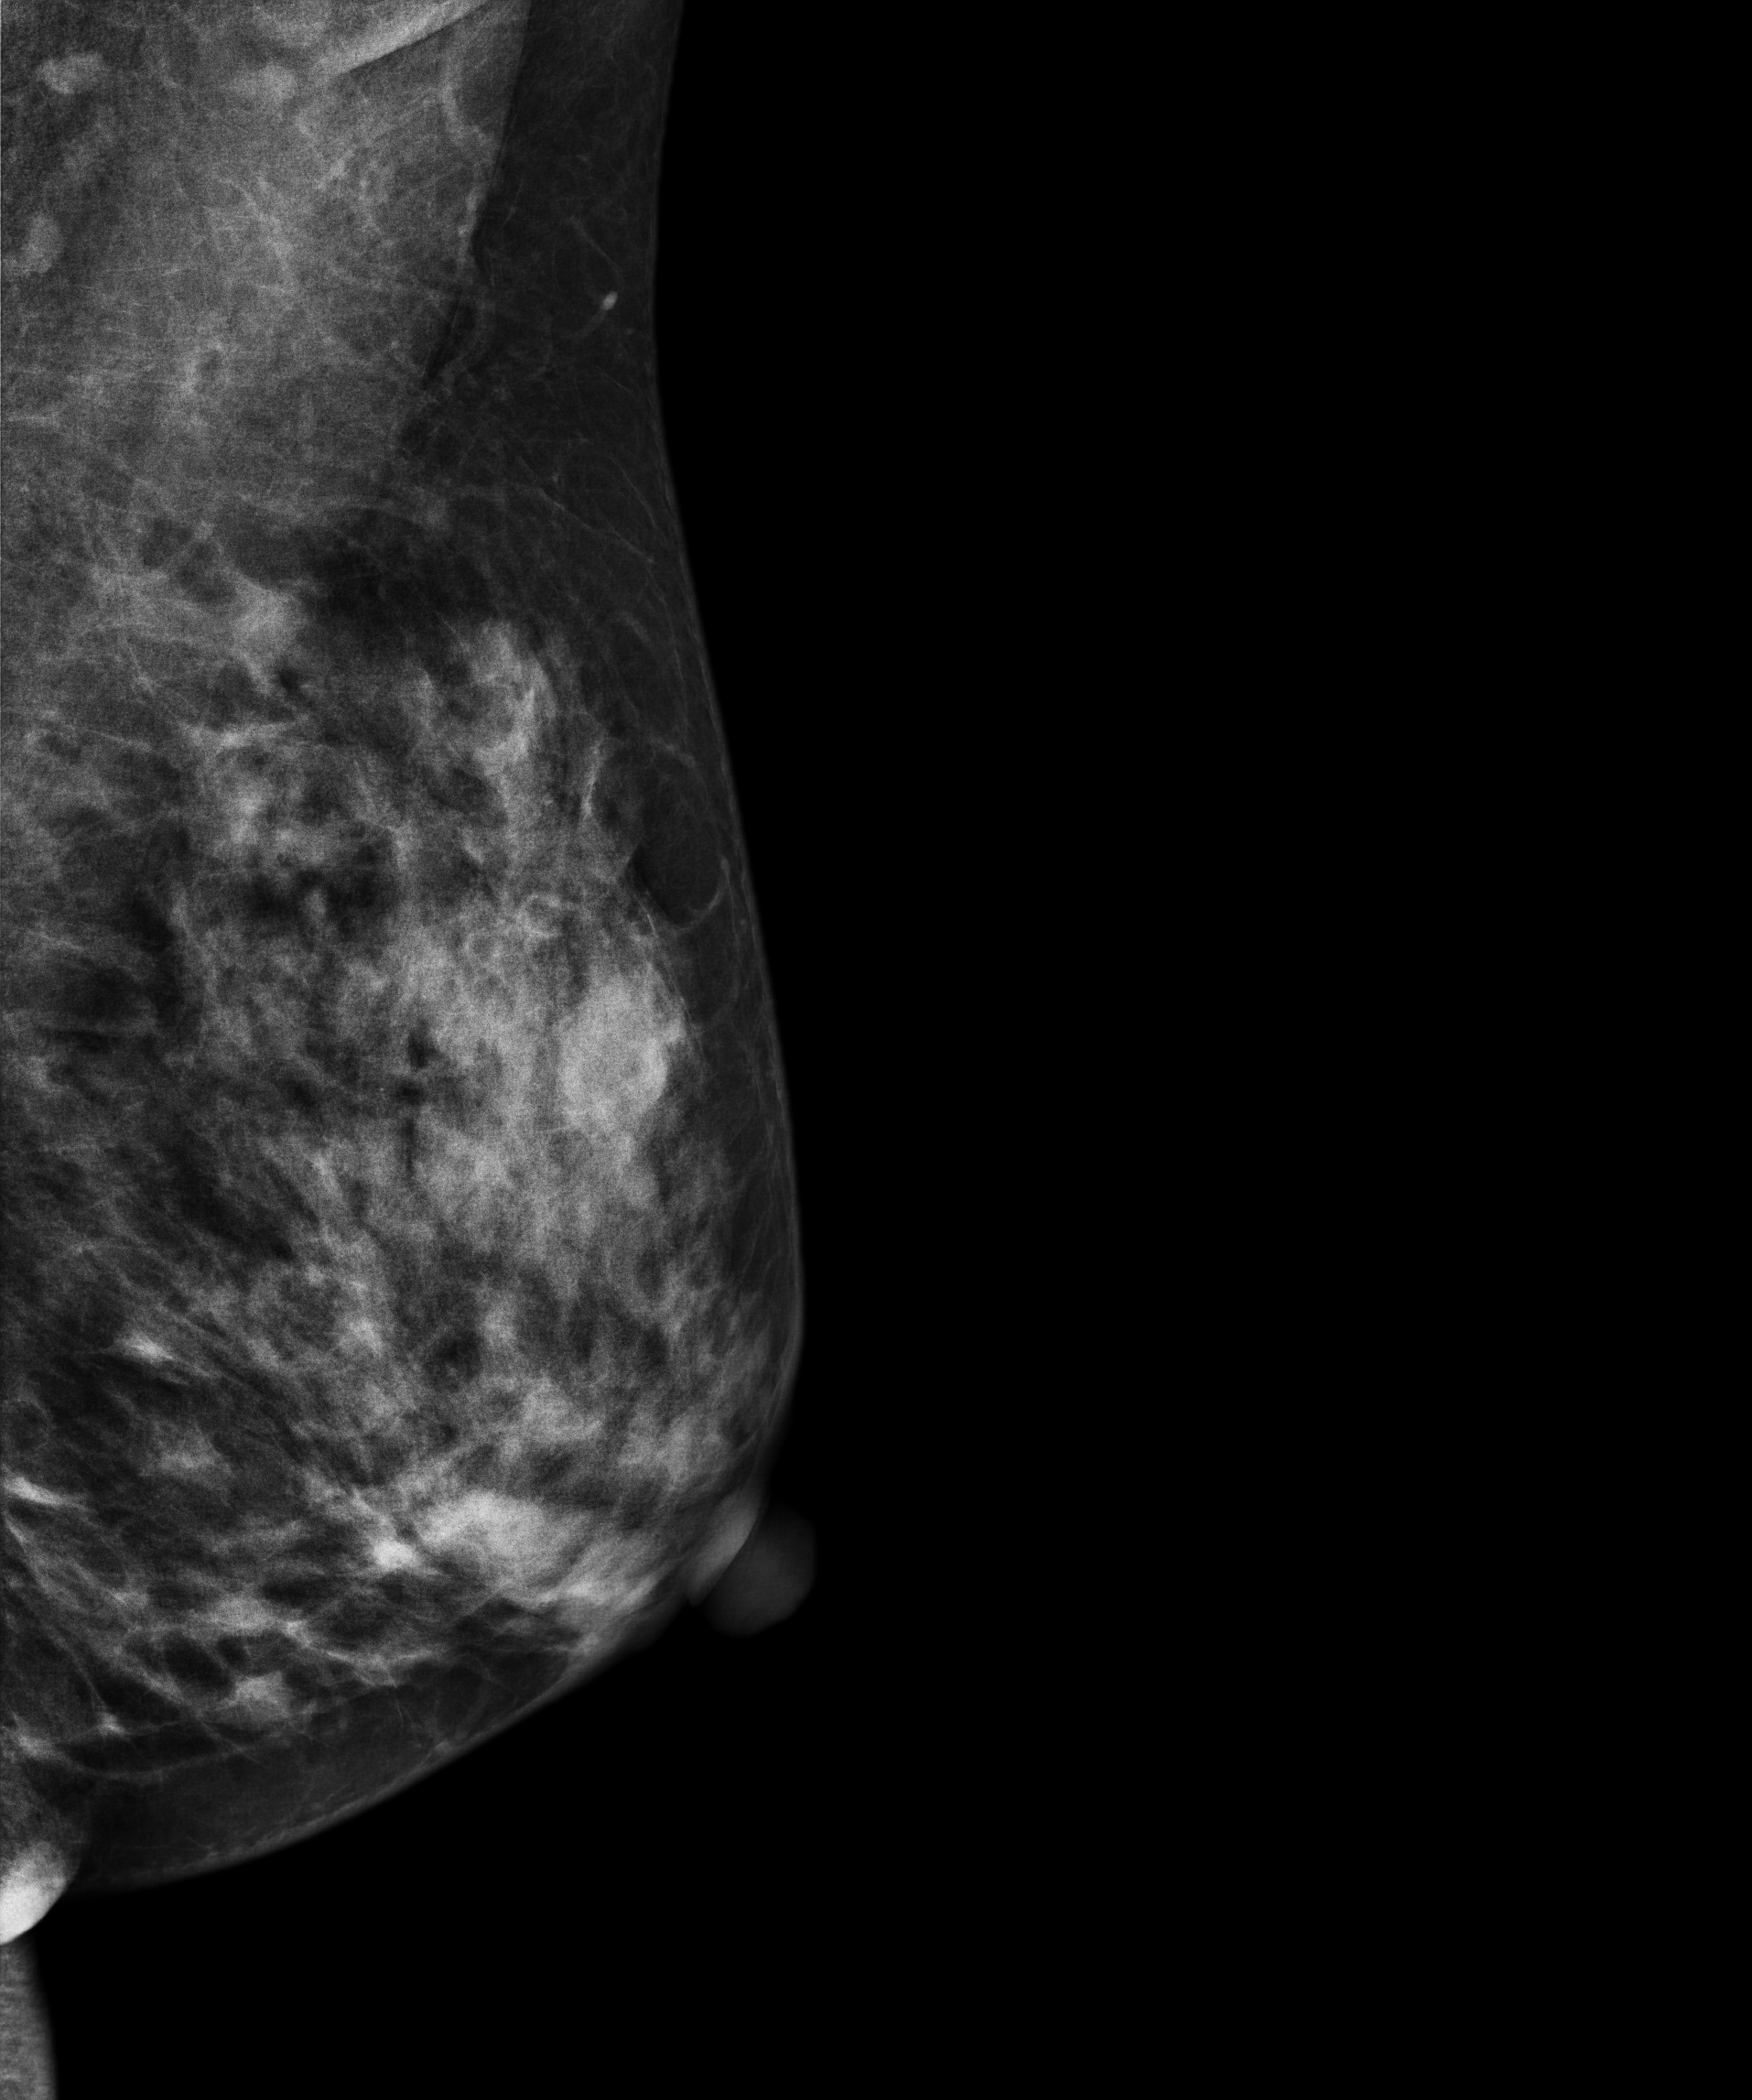
MLO mammogram of the left breast. 47 y/o patient.
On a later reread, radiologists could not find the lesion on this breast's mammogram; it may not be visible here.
This breast has a mass, histologically confirmed benign.